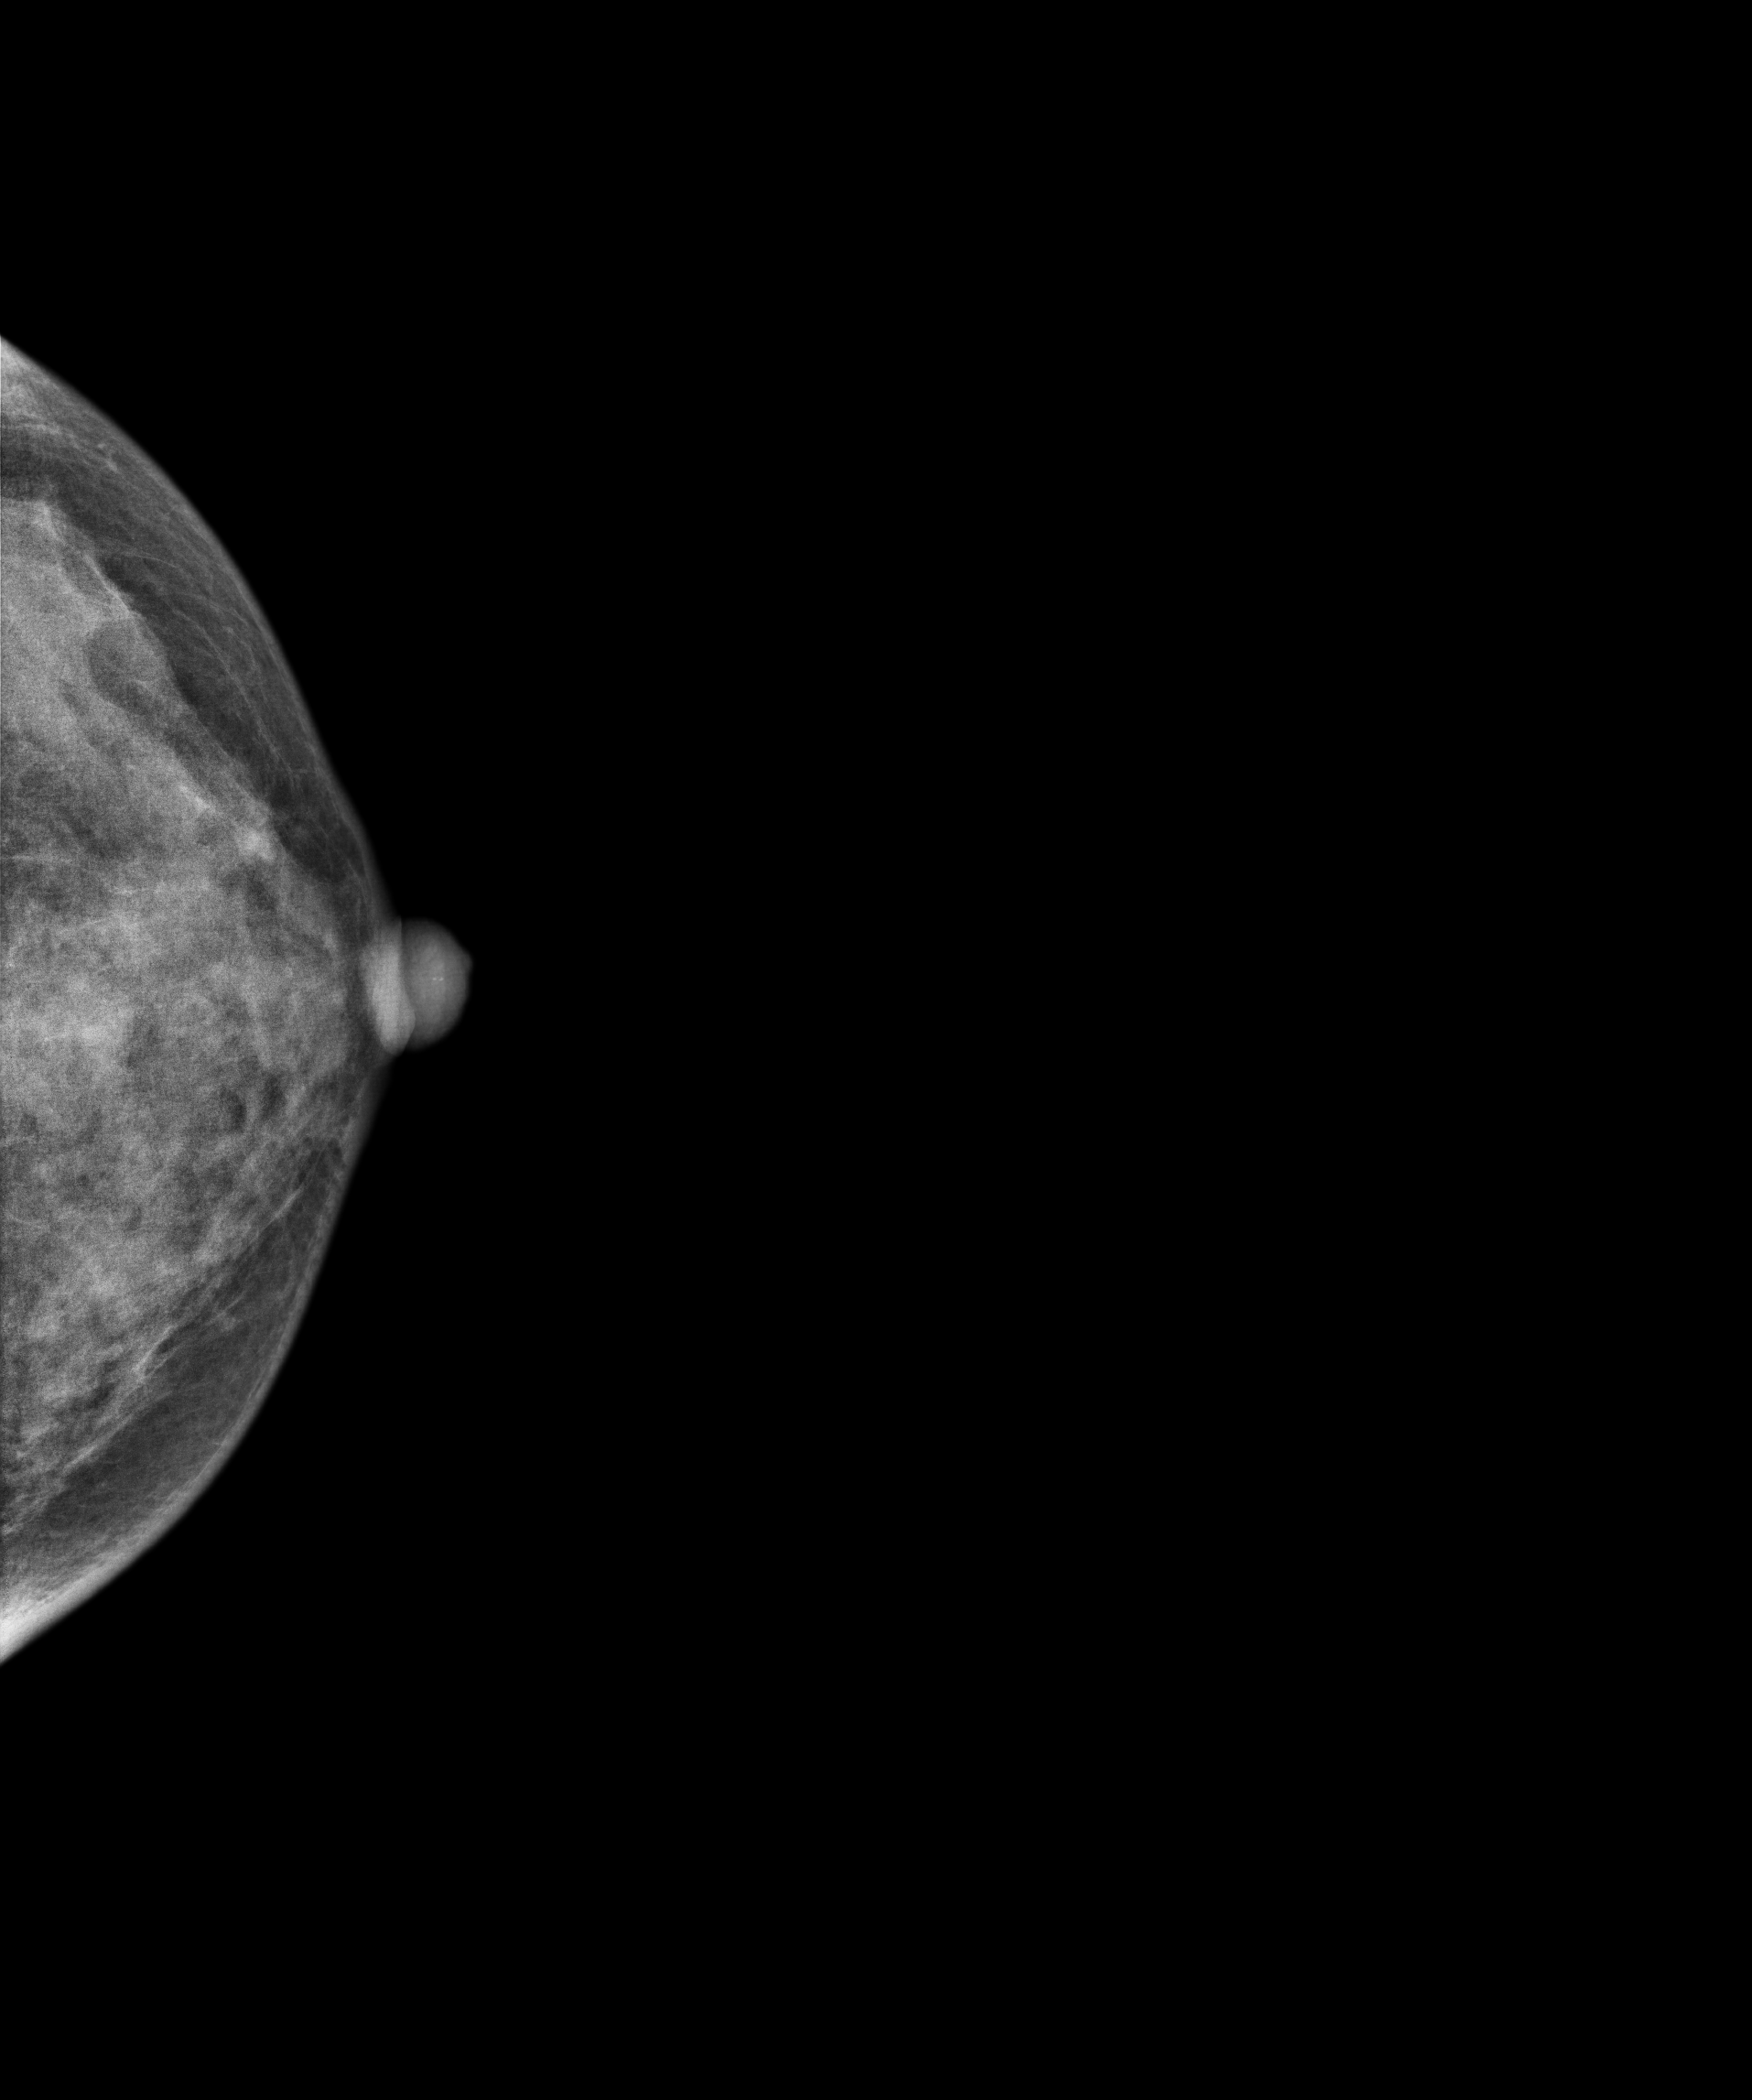
Left-breast mammogram, CC. Patient age 42.
This breast has a mass, histologically confirmed malignant. Molecular subtype: luminal B.